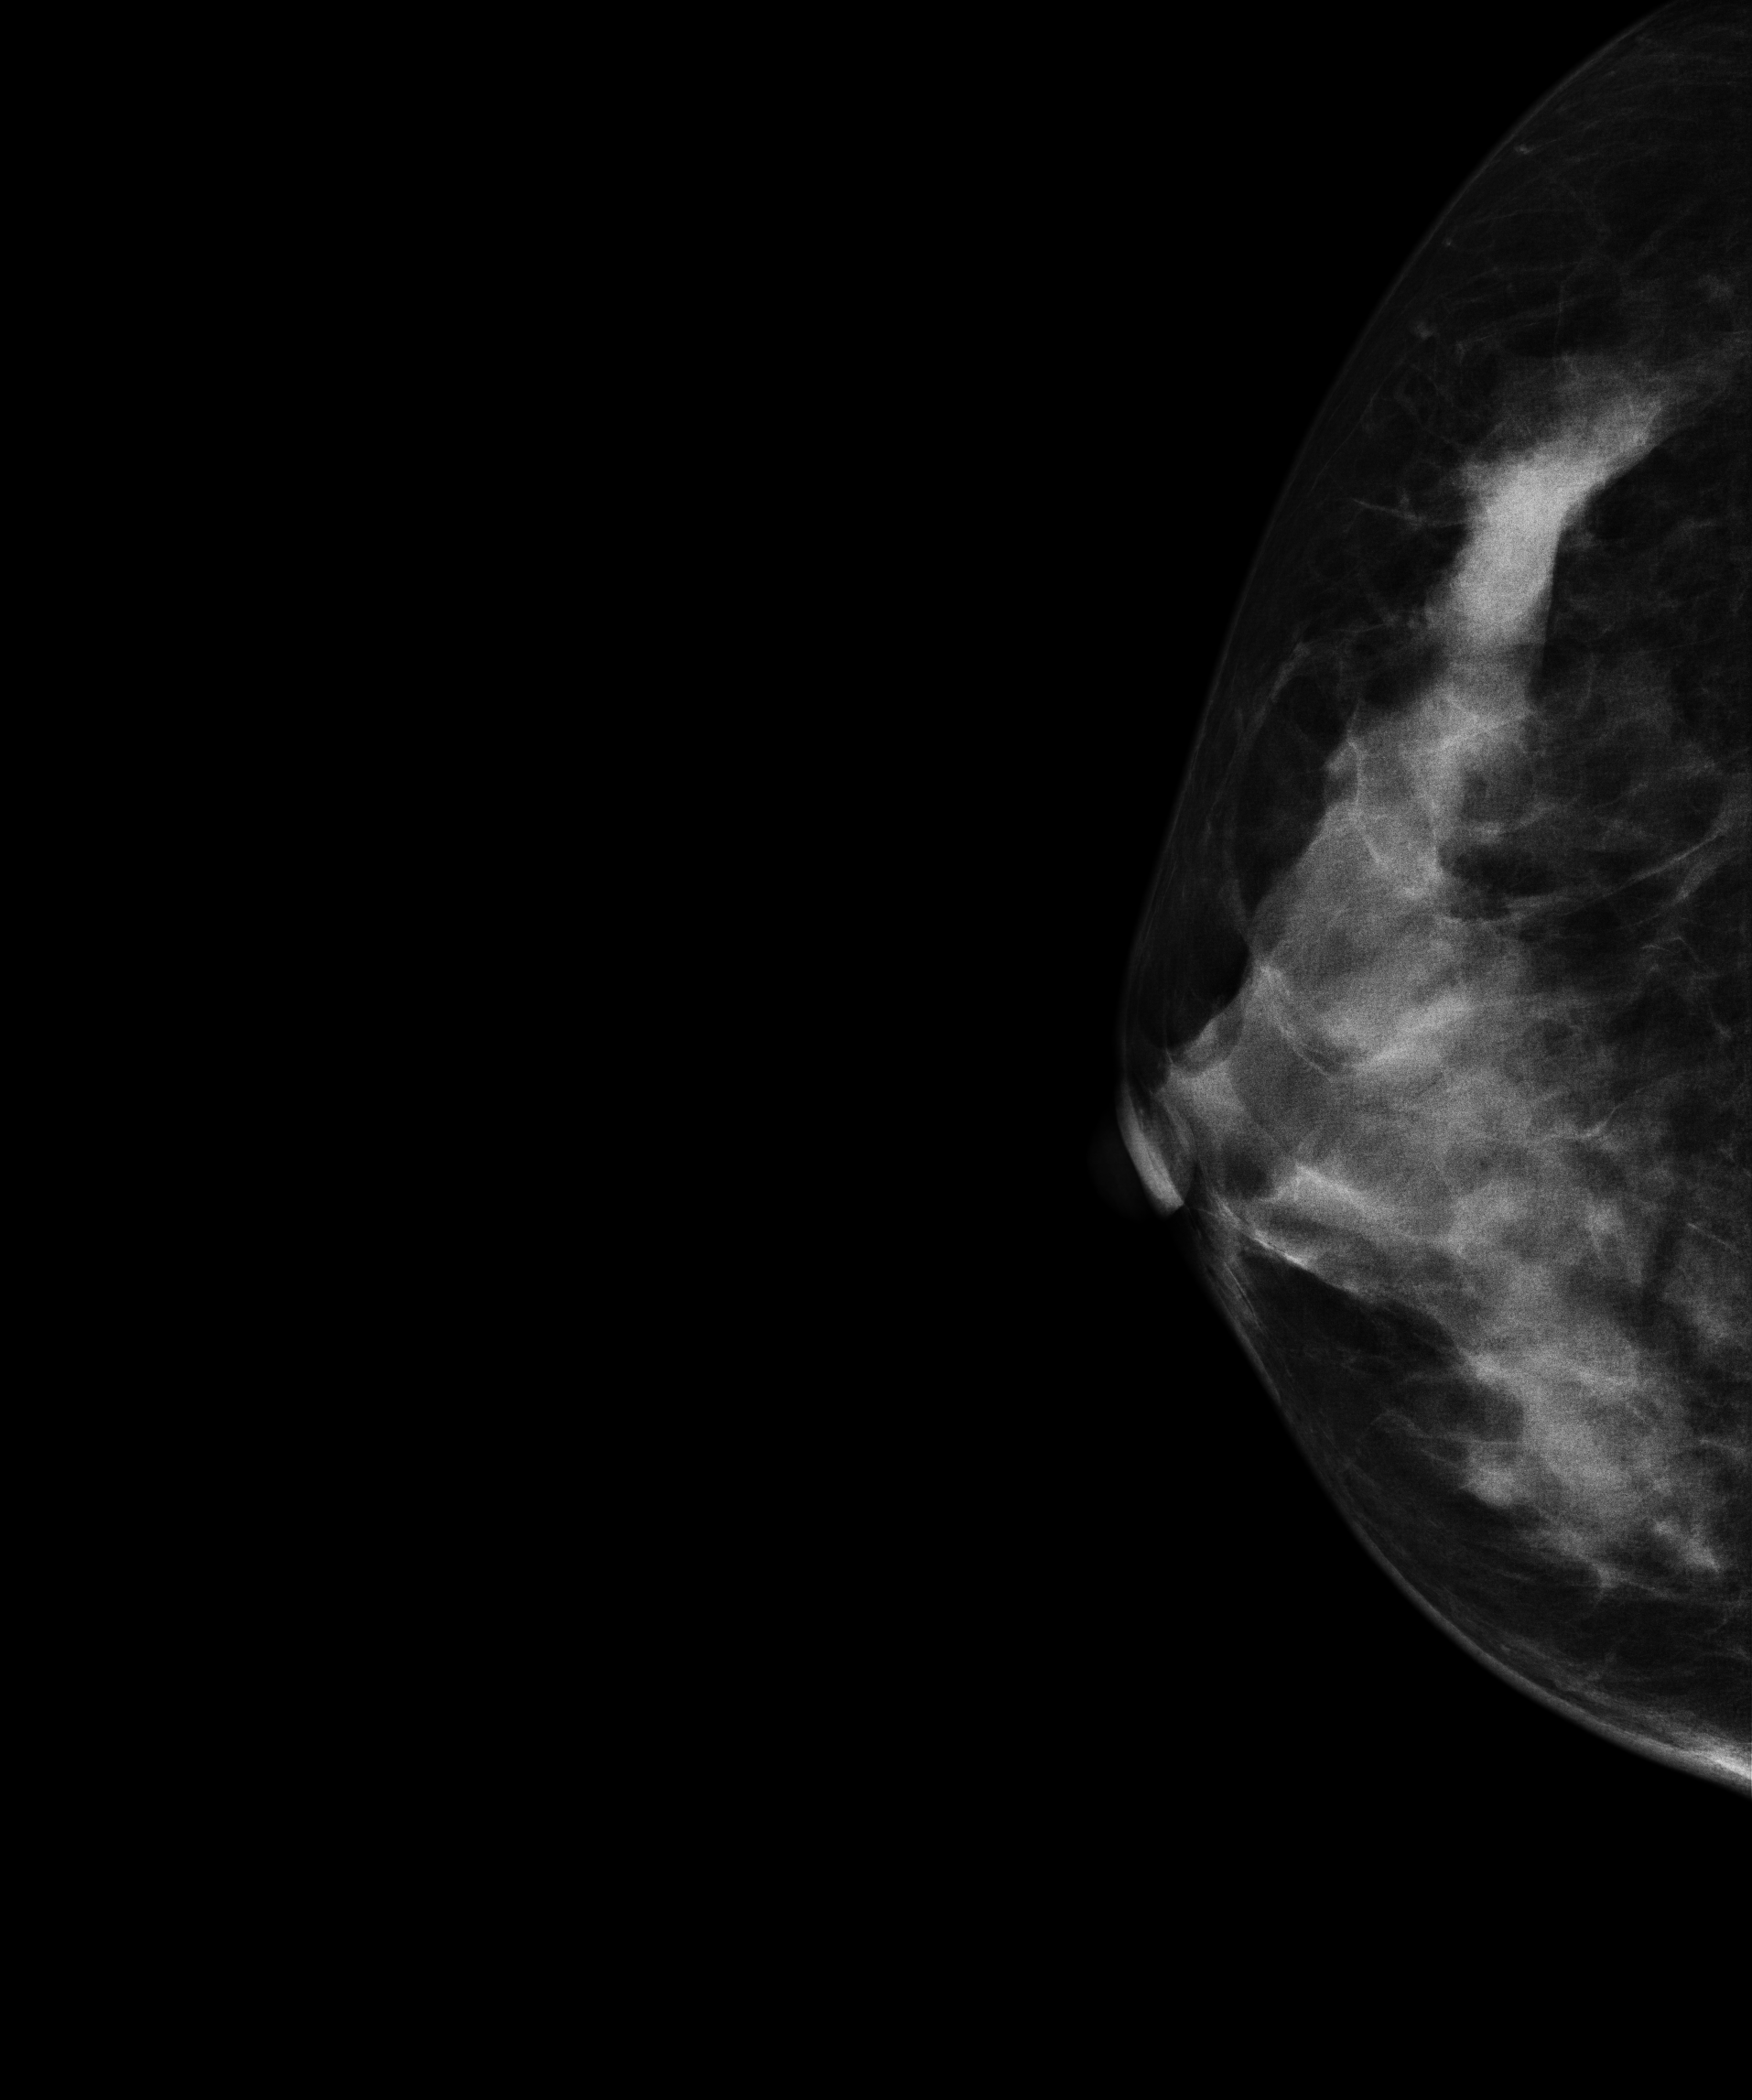
Mammogram — right cranio-caudal. 48-year-old patient.
This breast has a mass, biopsy-proven malignant. Molecular subtype: luminal A.